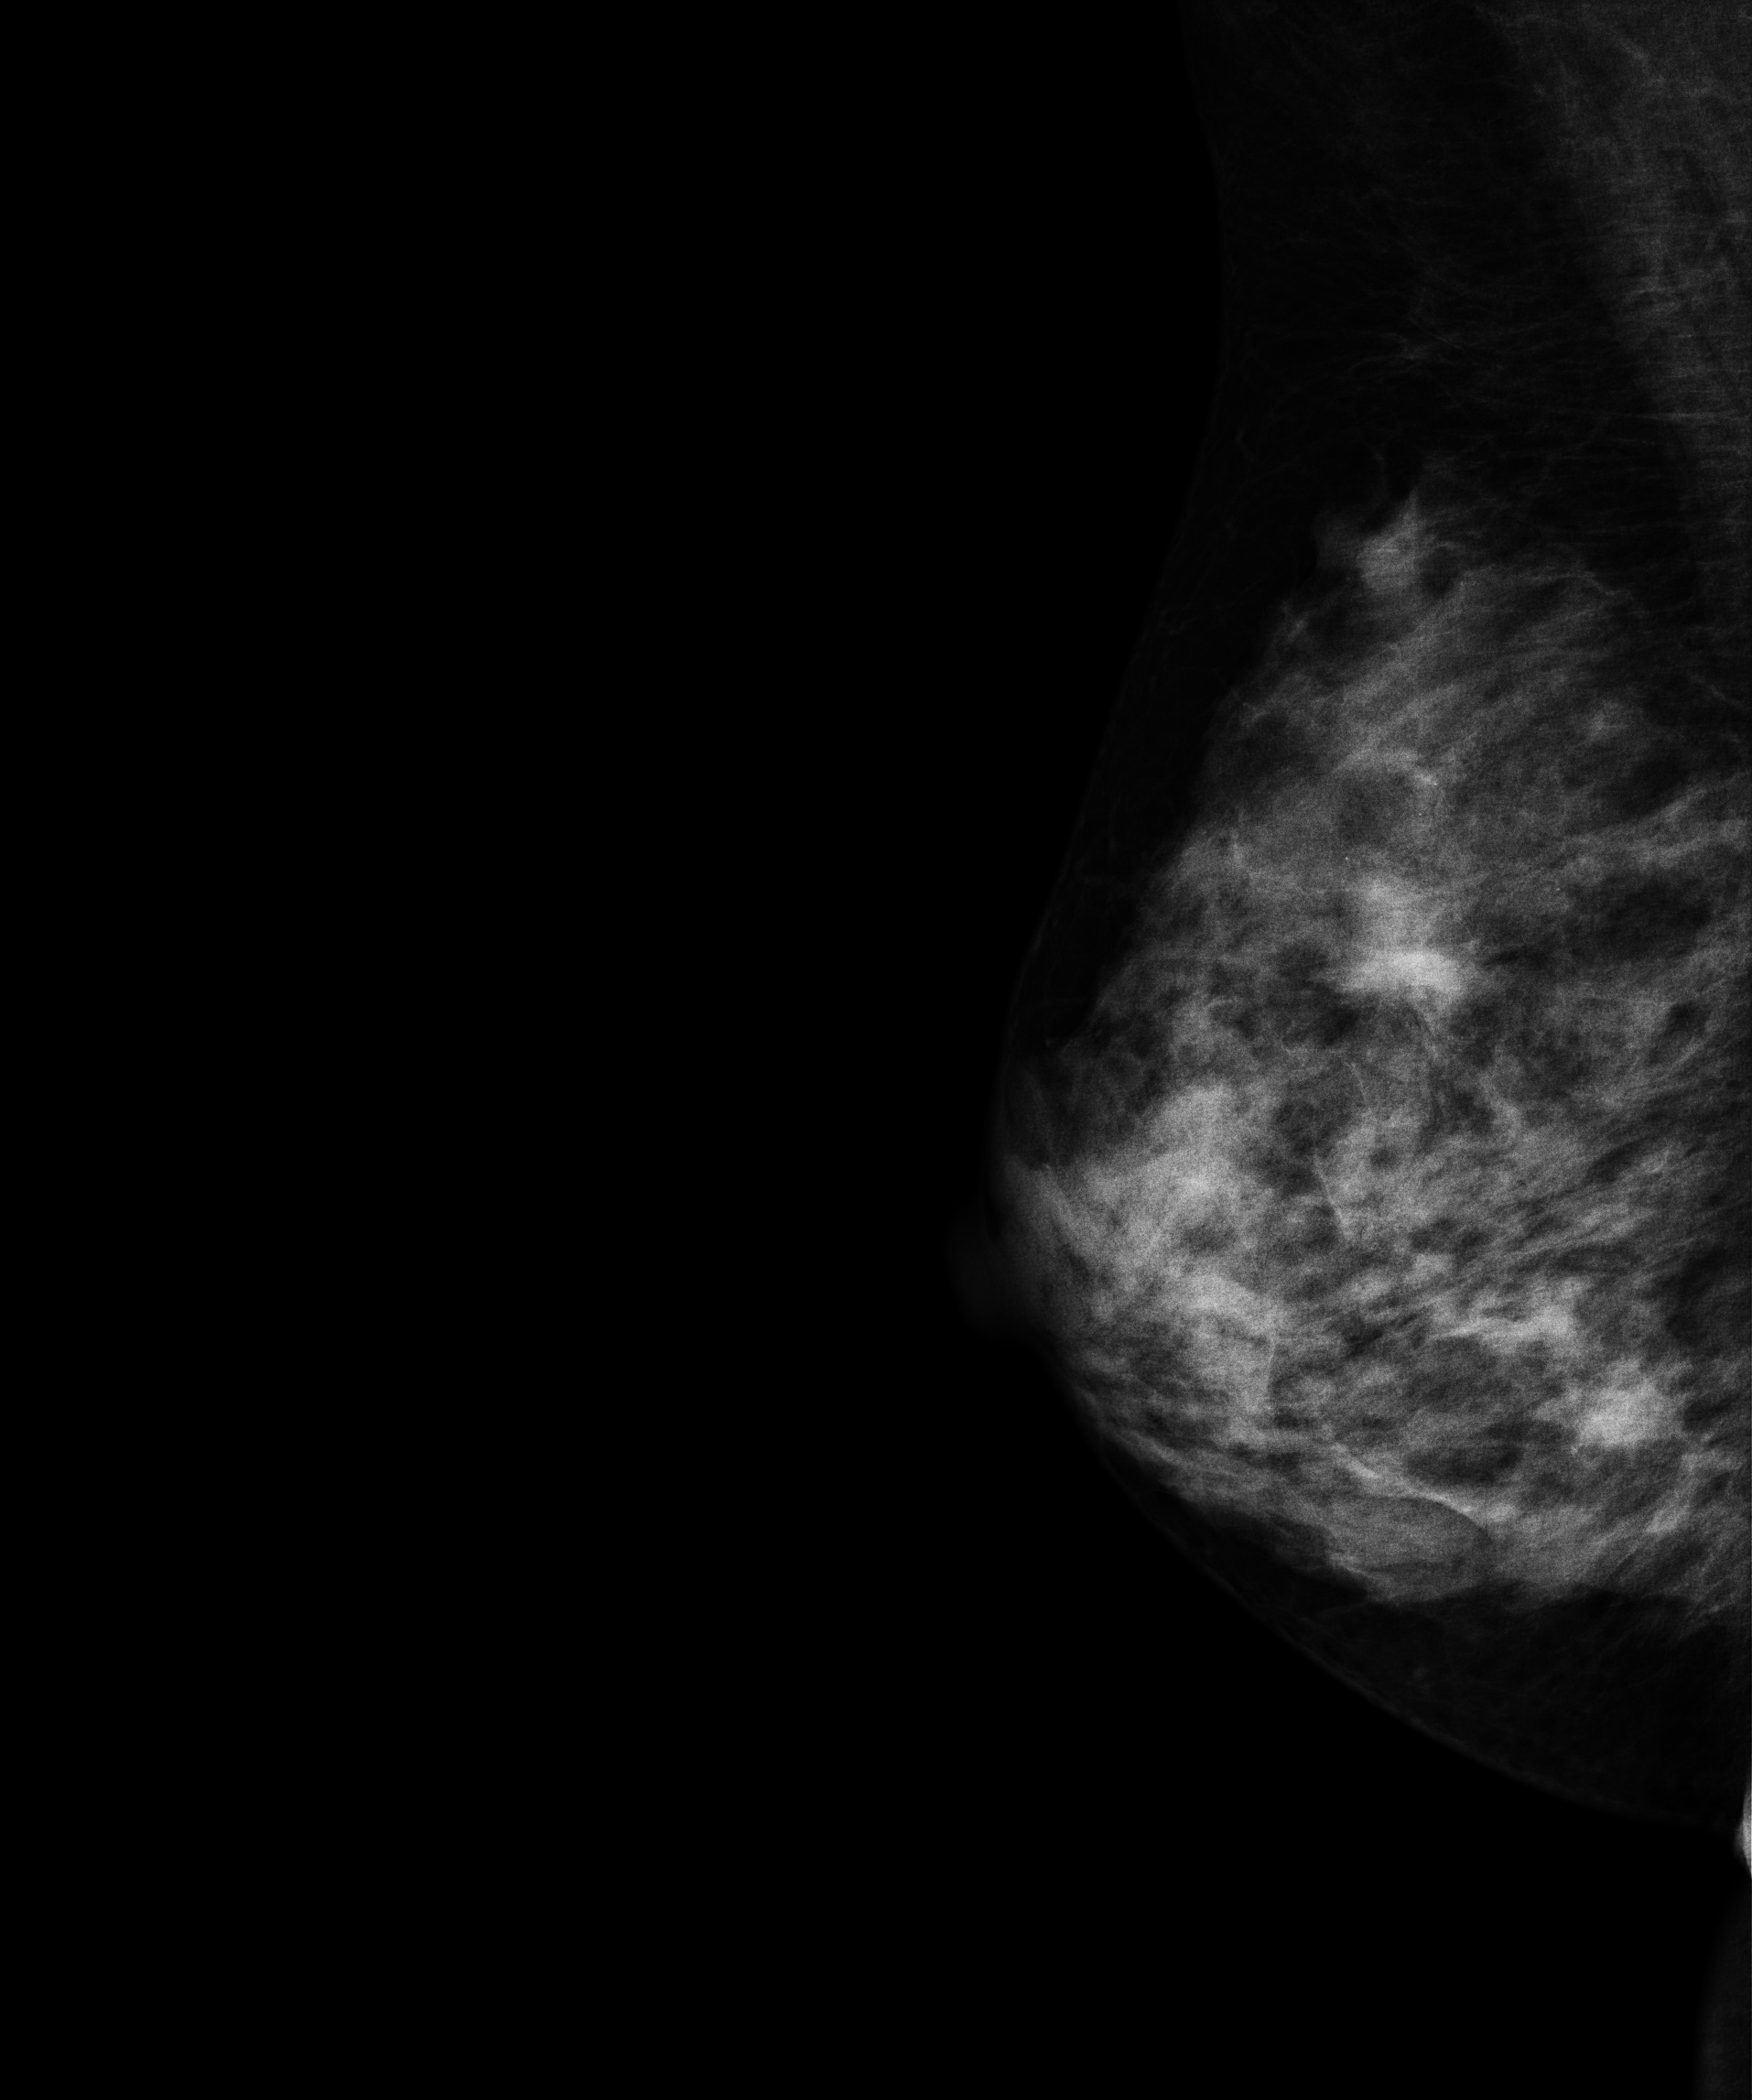
Mammogram, right breast, MLO view. 41-year-old patient.
This breast has a mass, biopsy-proven malignant.